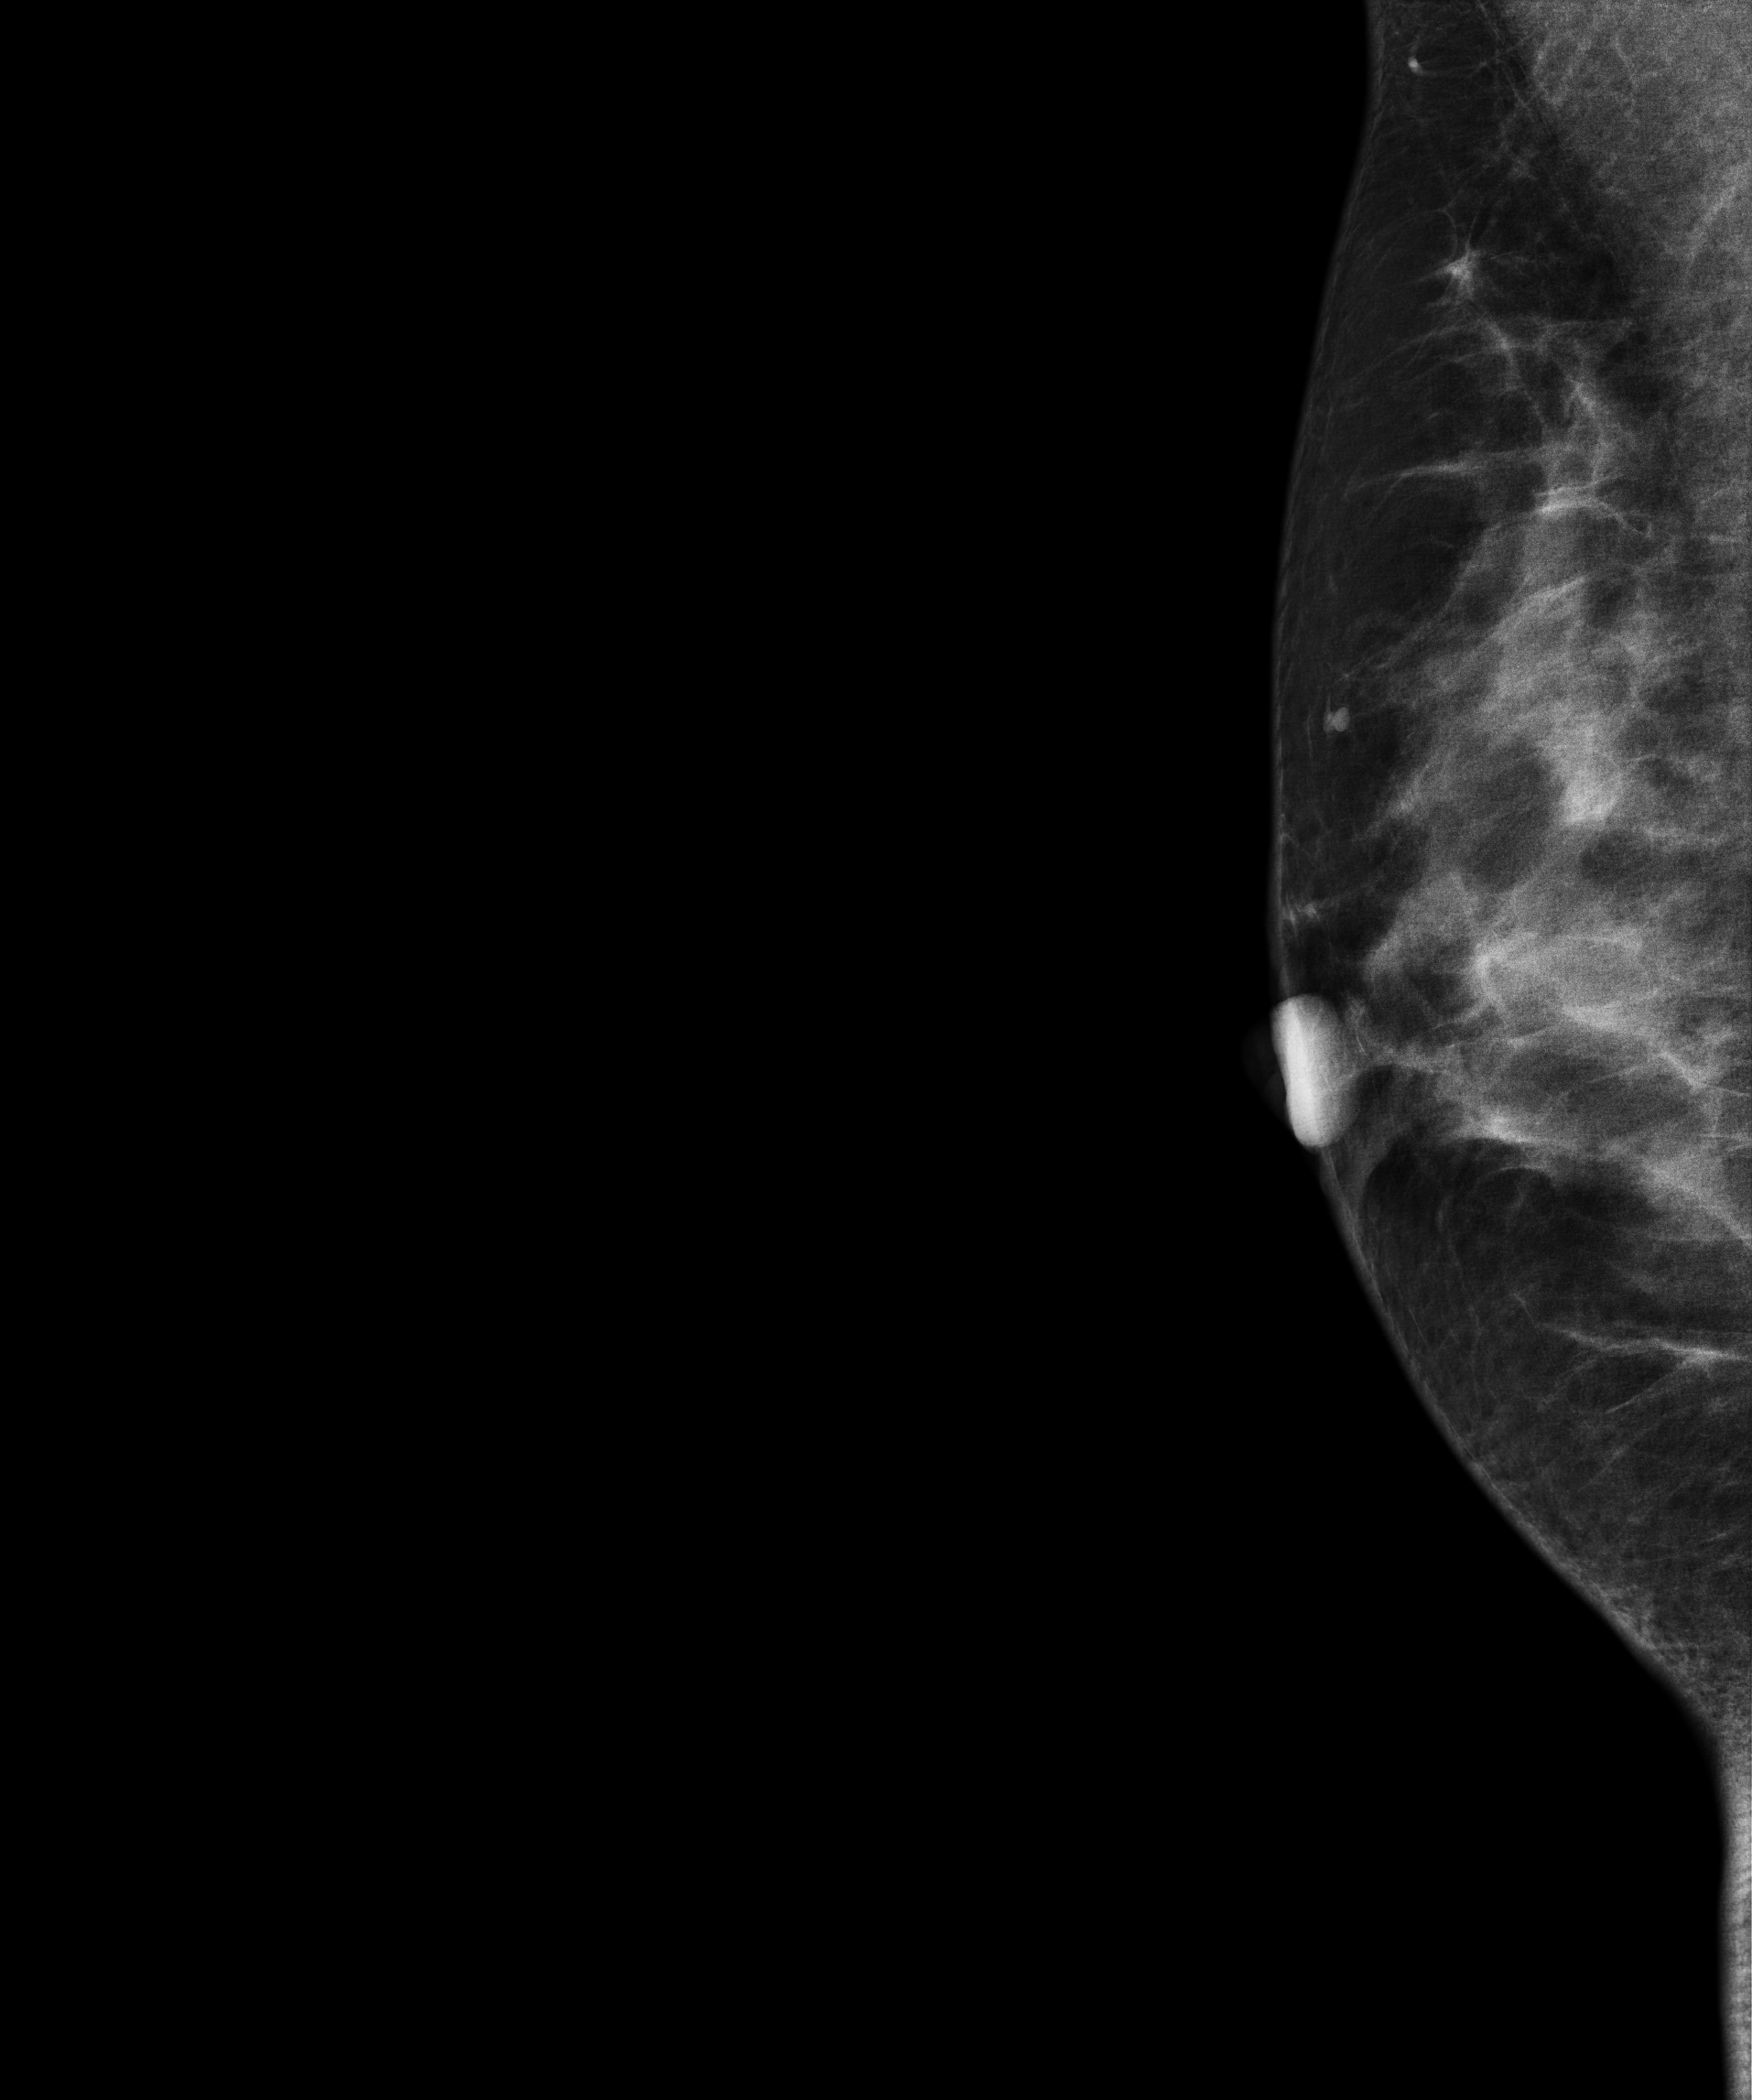
Medio-lateral oblique mammogram of the right breast. 34-year-old patient.
This breast has a mass, histologically confirmed benign.